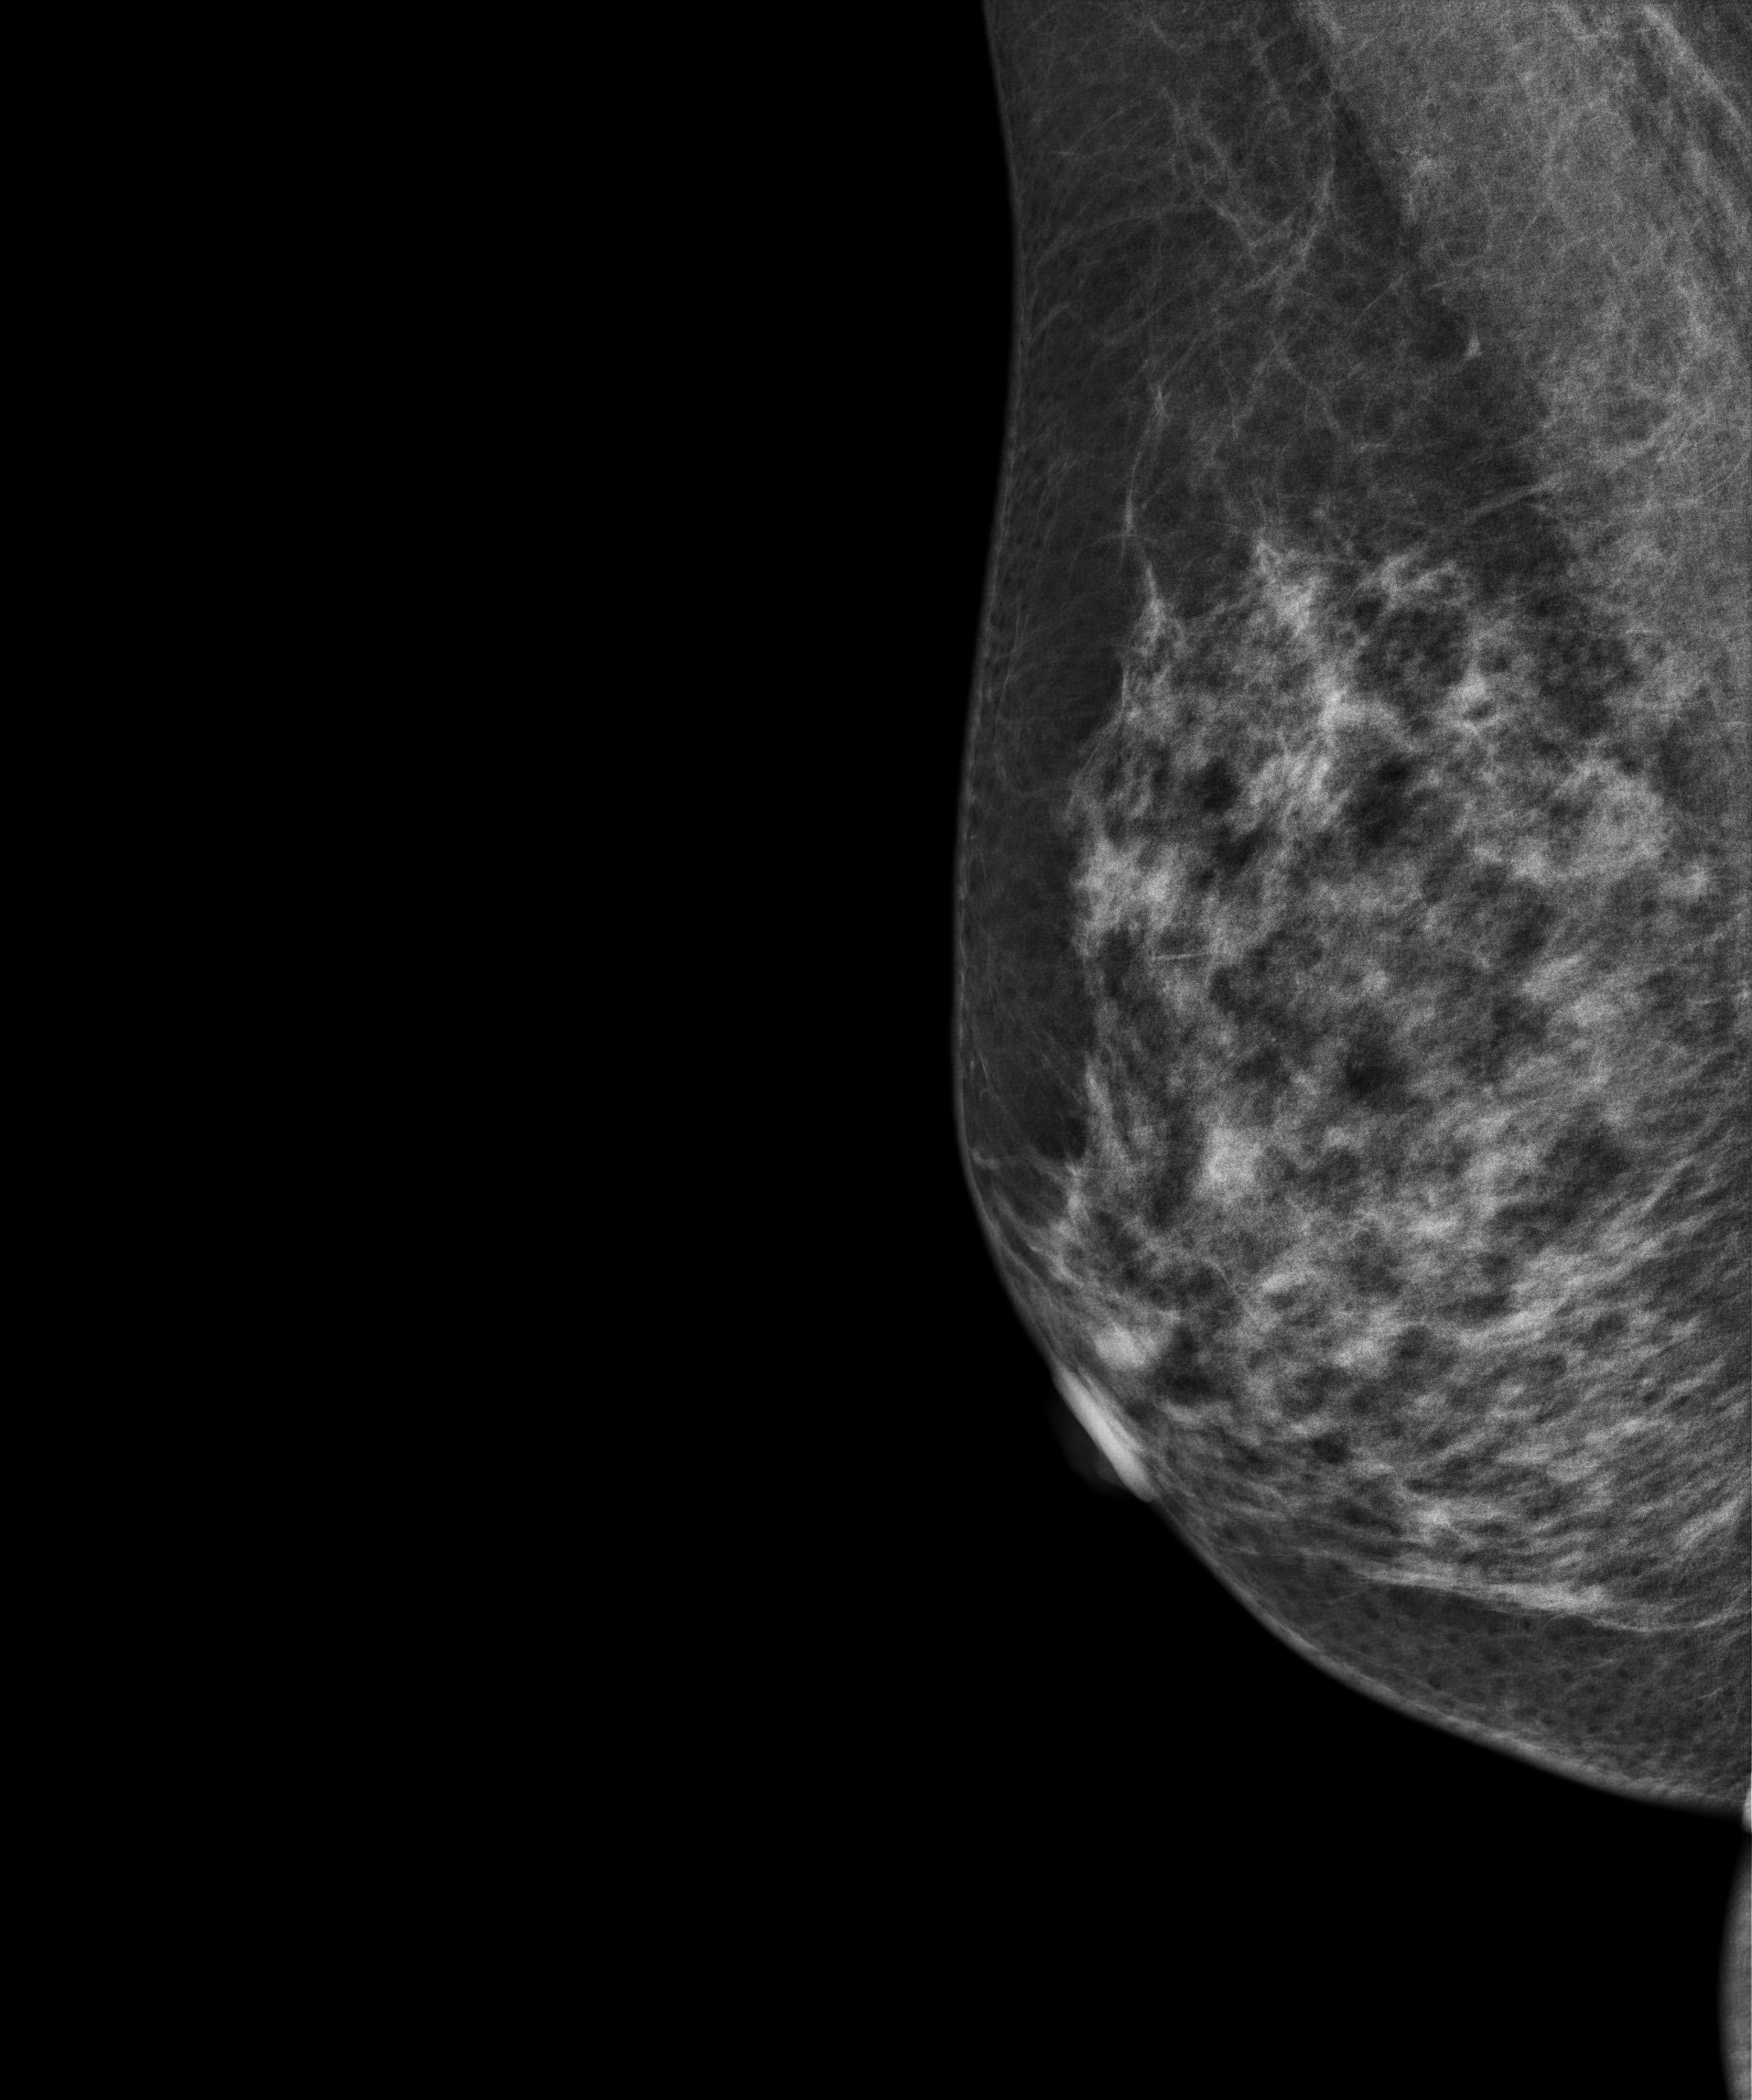
Digital mammography. Right breast, medio-lateral oblique projection. 46 y/o patient.
Contralateral breast — no documented abnormality on this side.